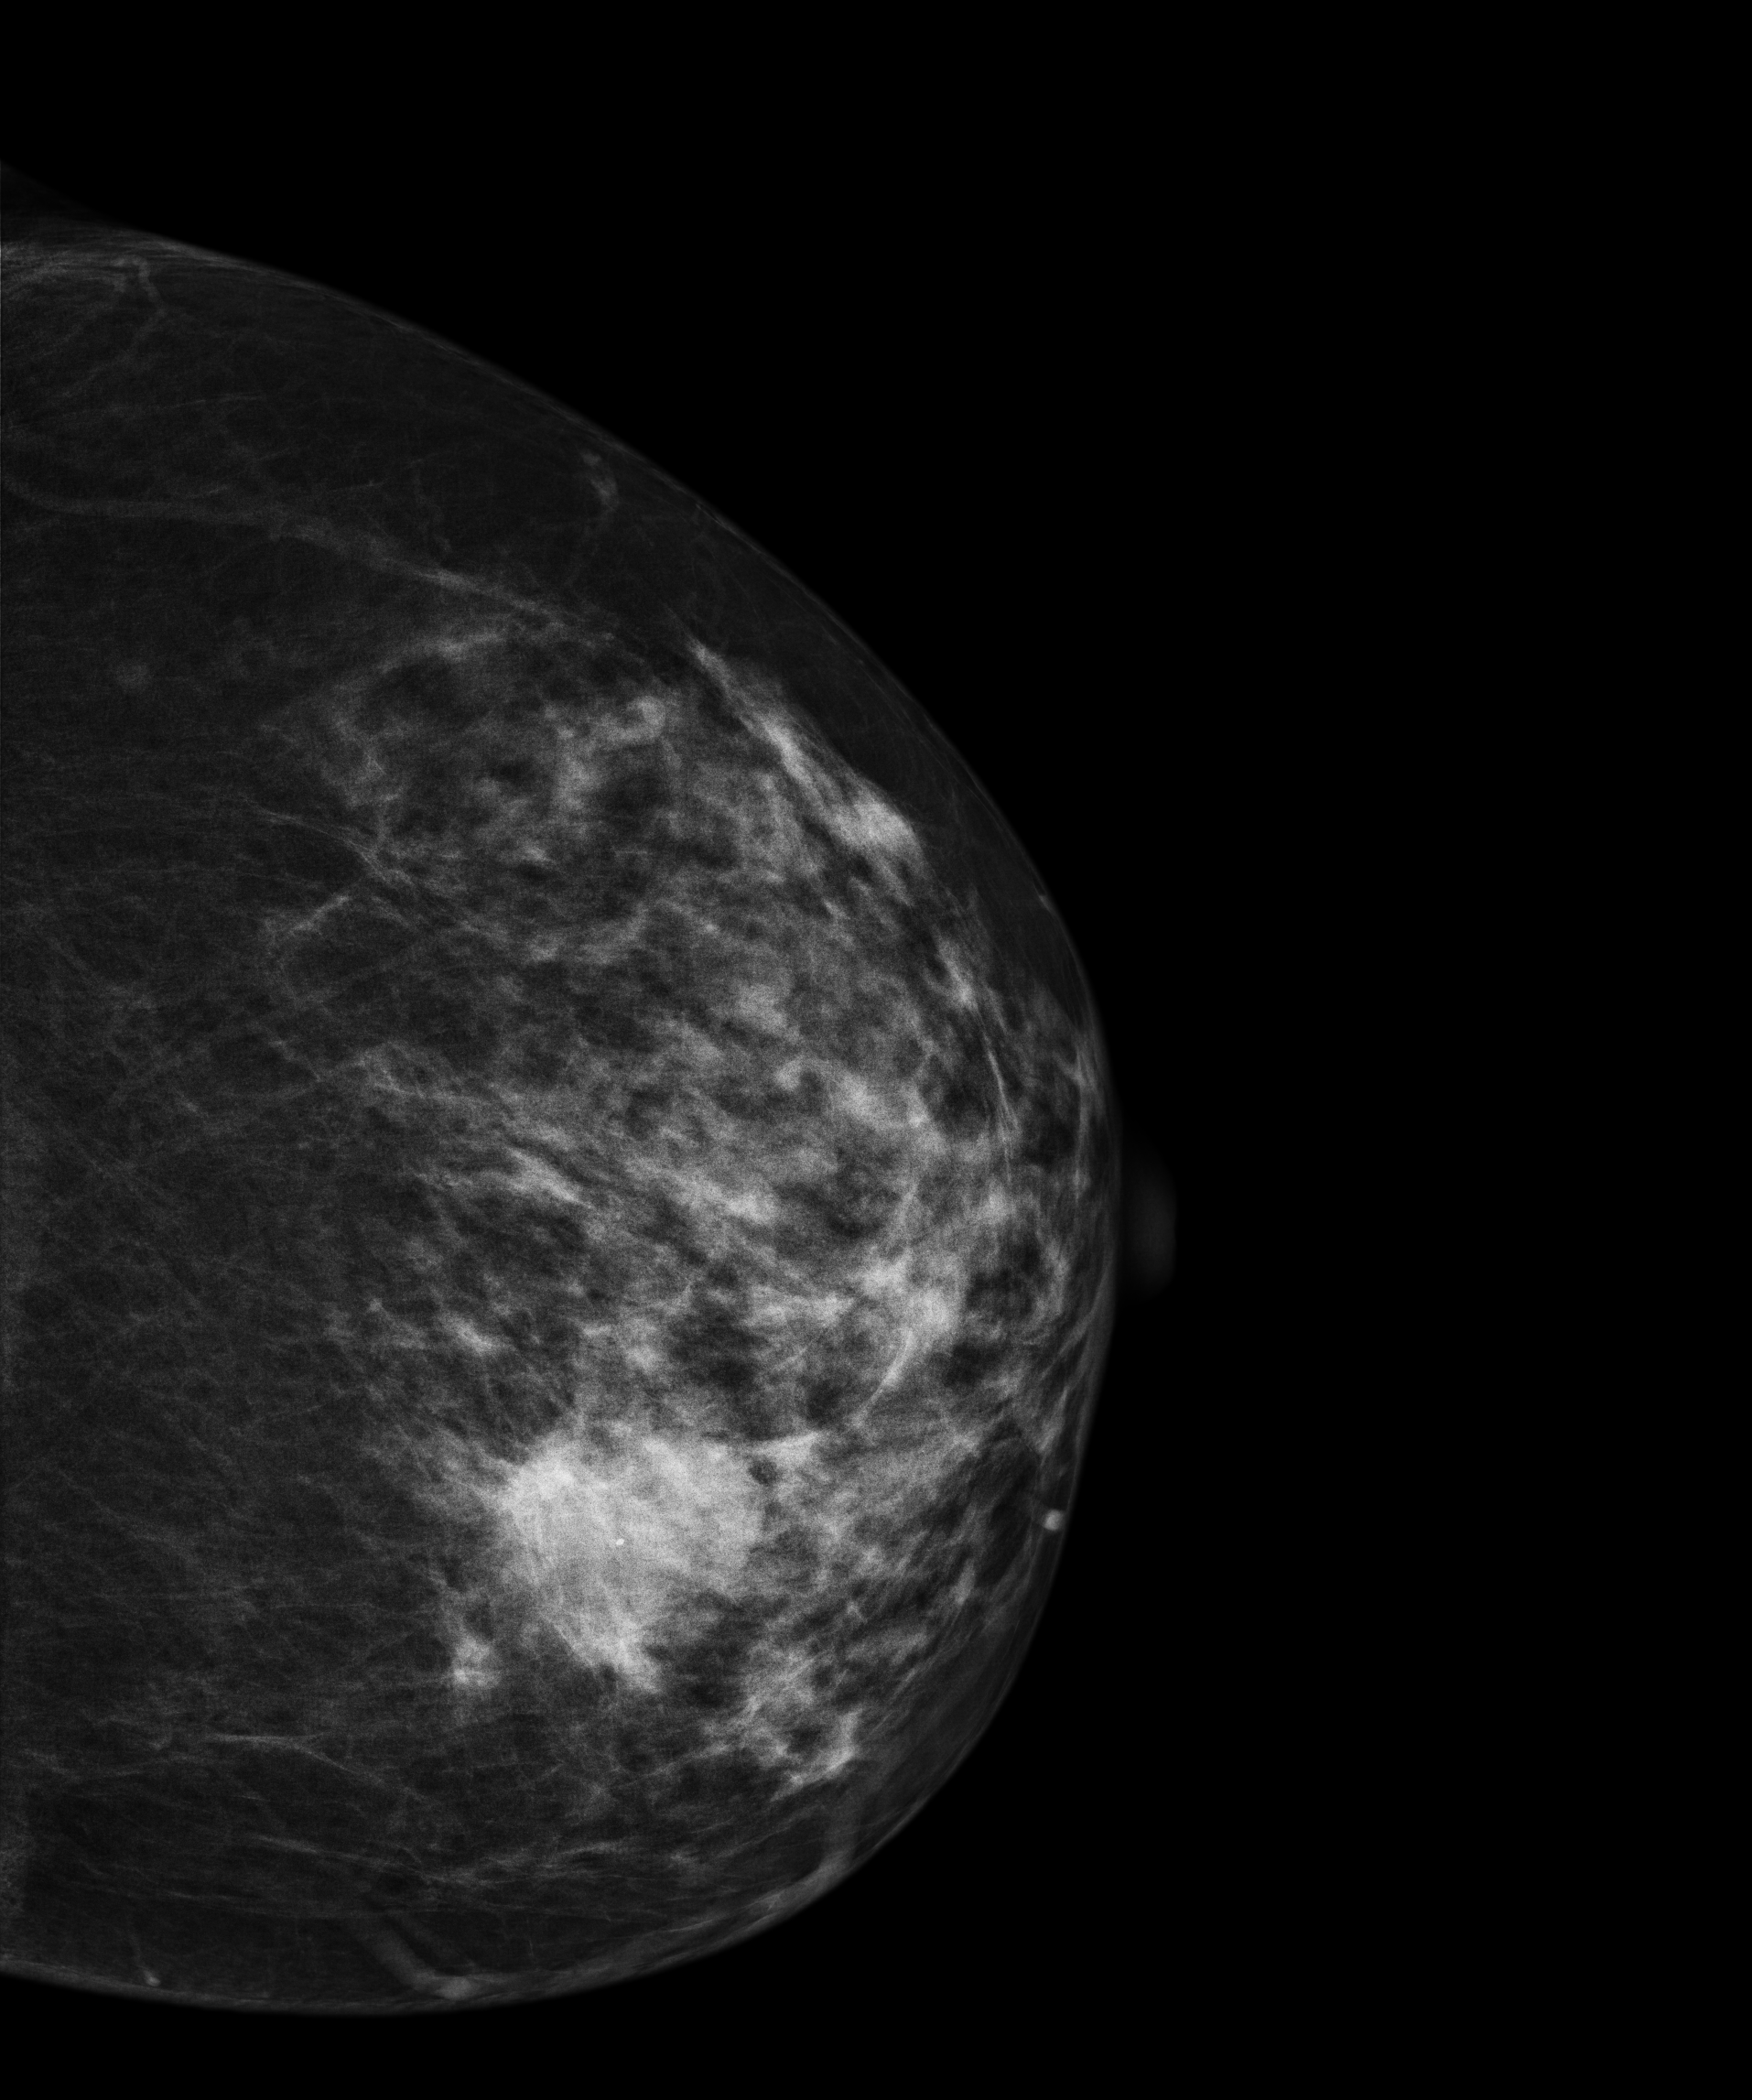
Left-breast mammogram, CC. 57 y/o patient.
This breast has a mass and calcifications, biopsy-confirmed malignant. Molecular subtype: HER2-enriched.